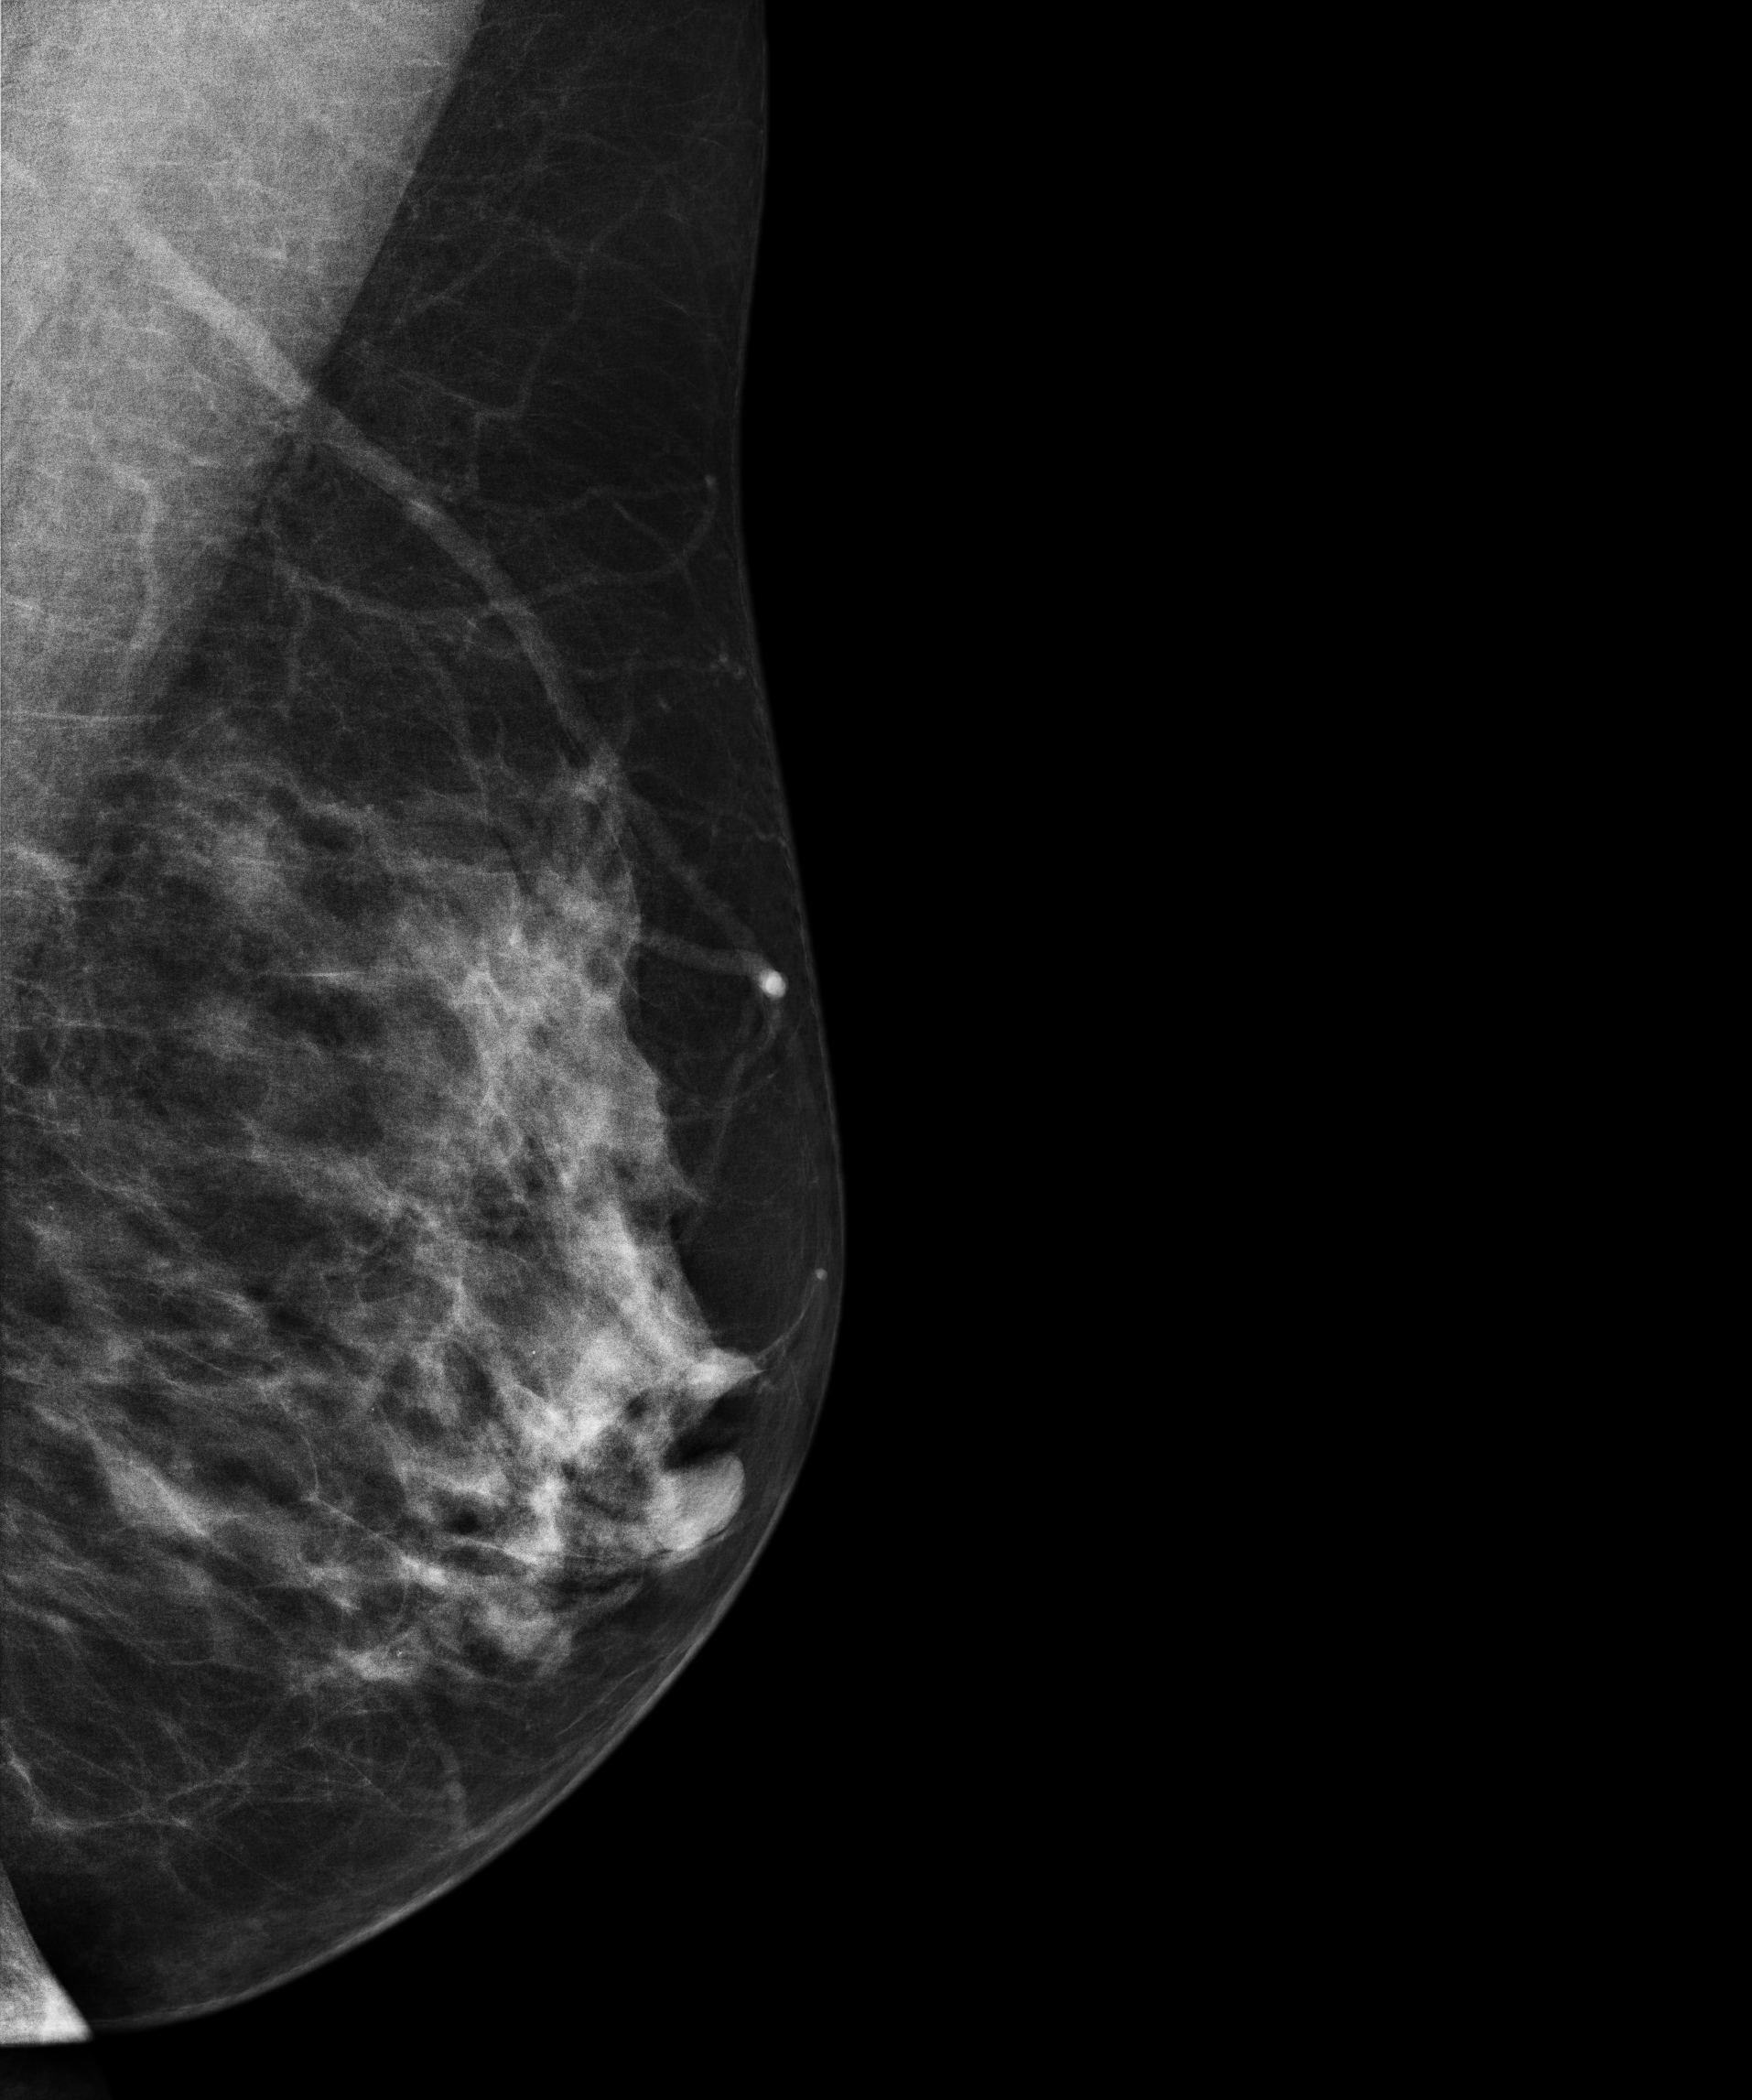
Medio-lateral oblique mammogram of the left breast. 67-year-old patient.
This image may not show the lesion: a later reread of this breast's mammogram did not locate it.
This breast has a mass, pathology-confirmed benign.